Mammogram — right cranio-caudal. Patient age 57.
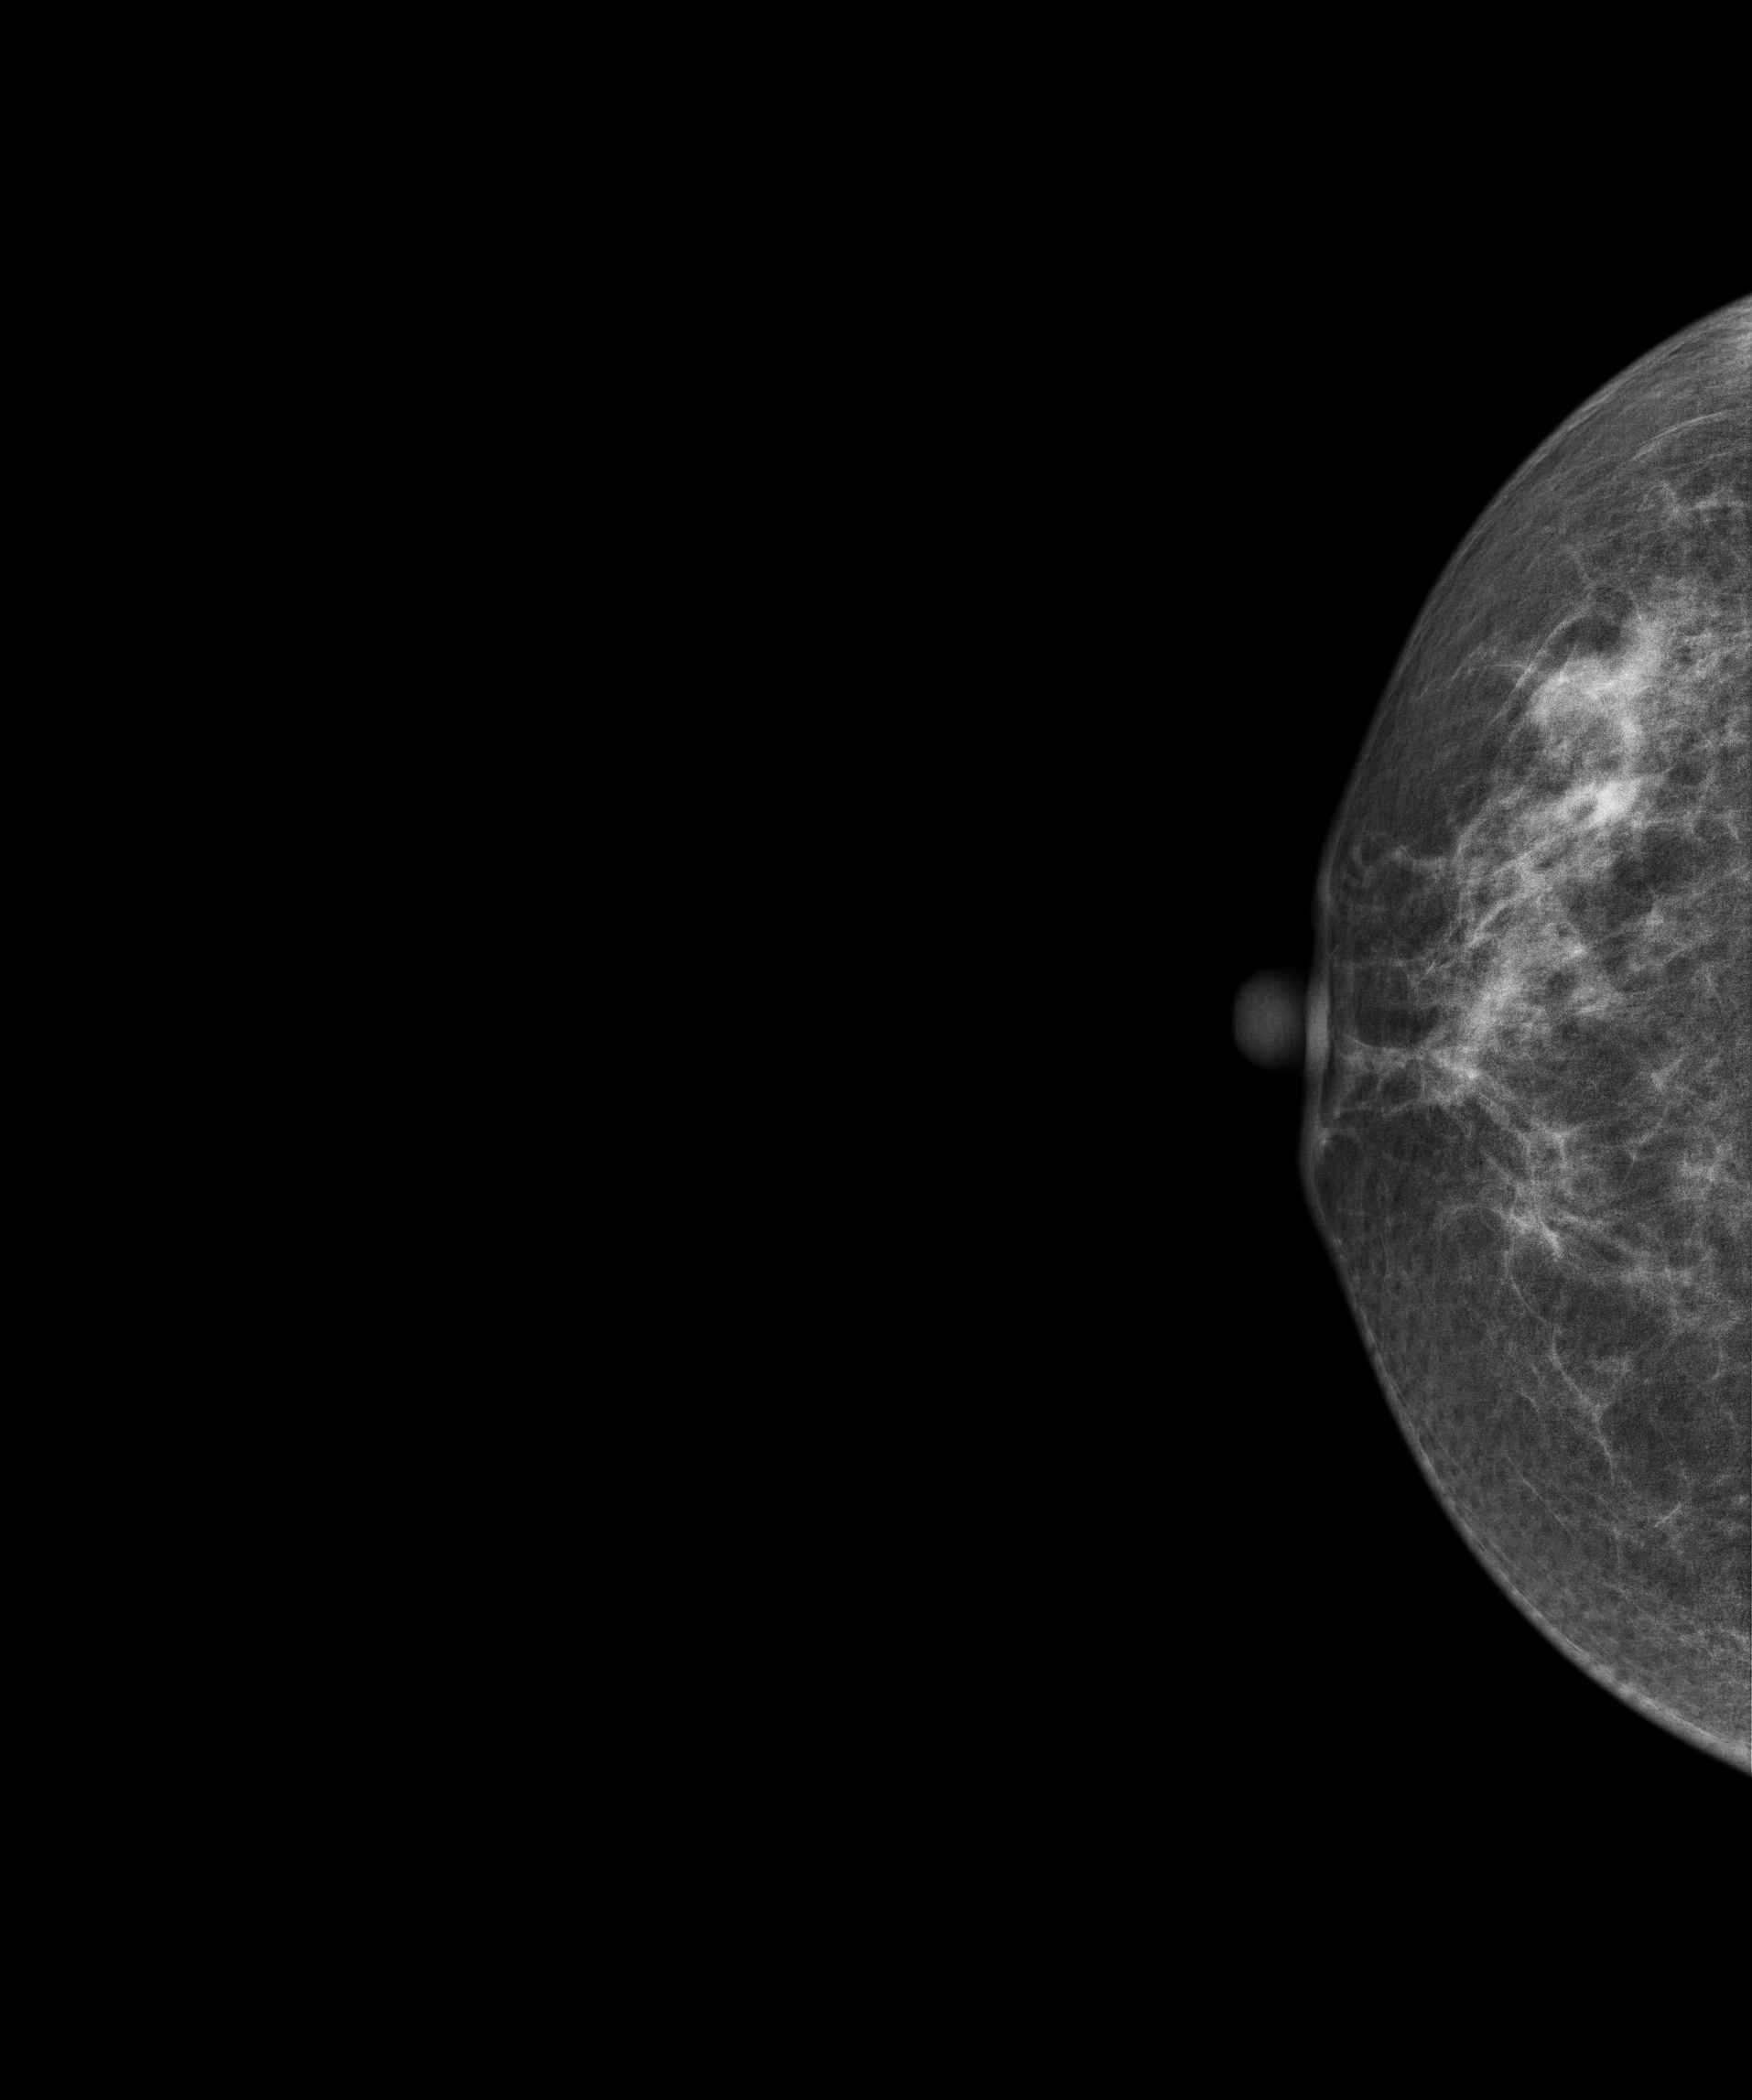
This breast has a mass, histologically confirmed malignant. Molecular subtype: luminal B.